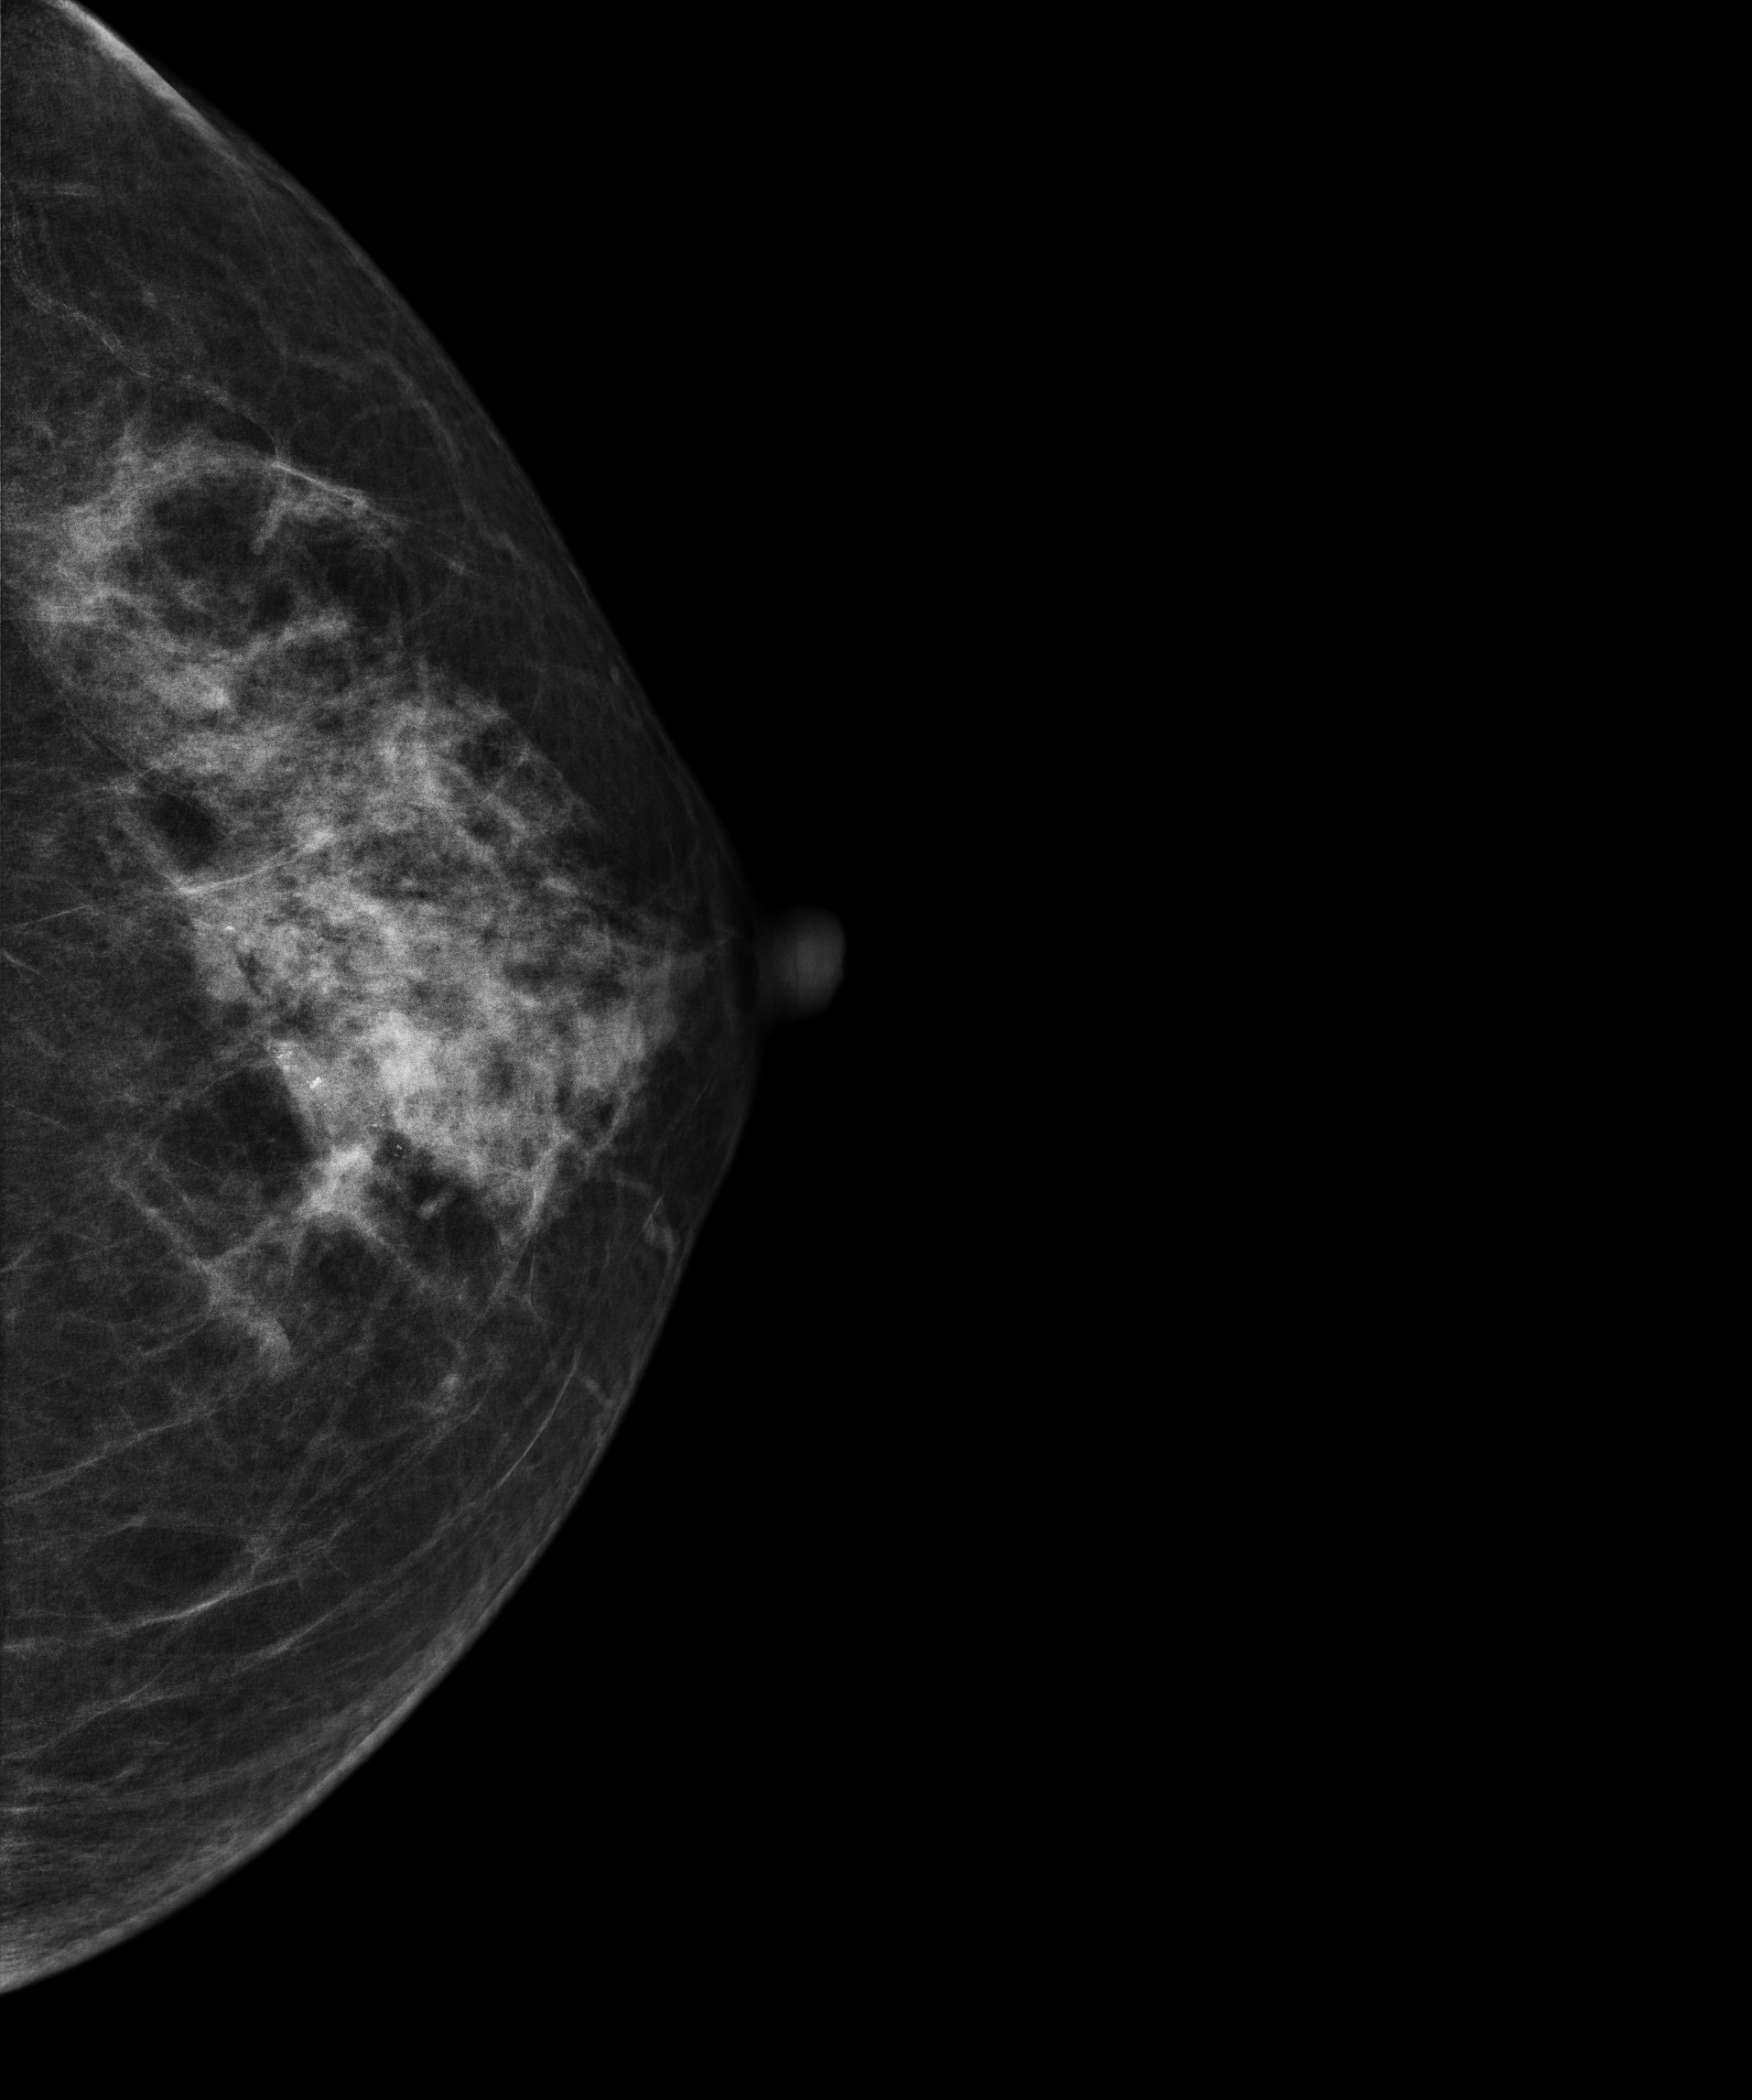
Mammogram — left cranio-caudal. 31-year-old patient.
This breast has a mass and calcifications, biopsy-proven malignant. Molecular subtype: luminal B.